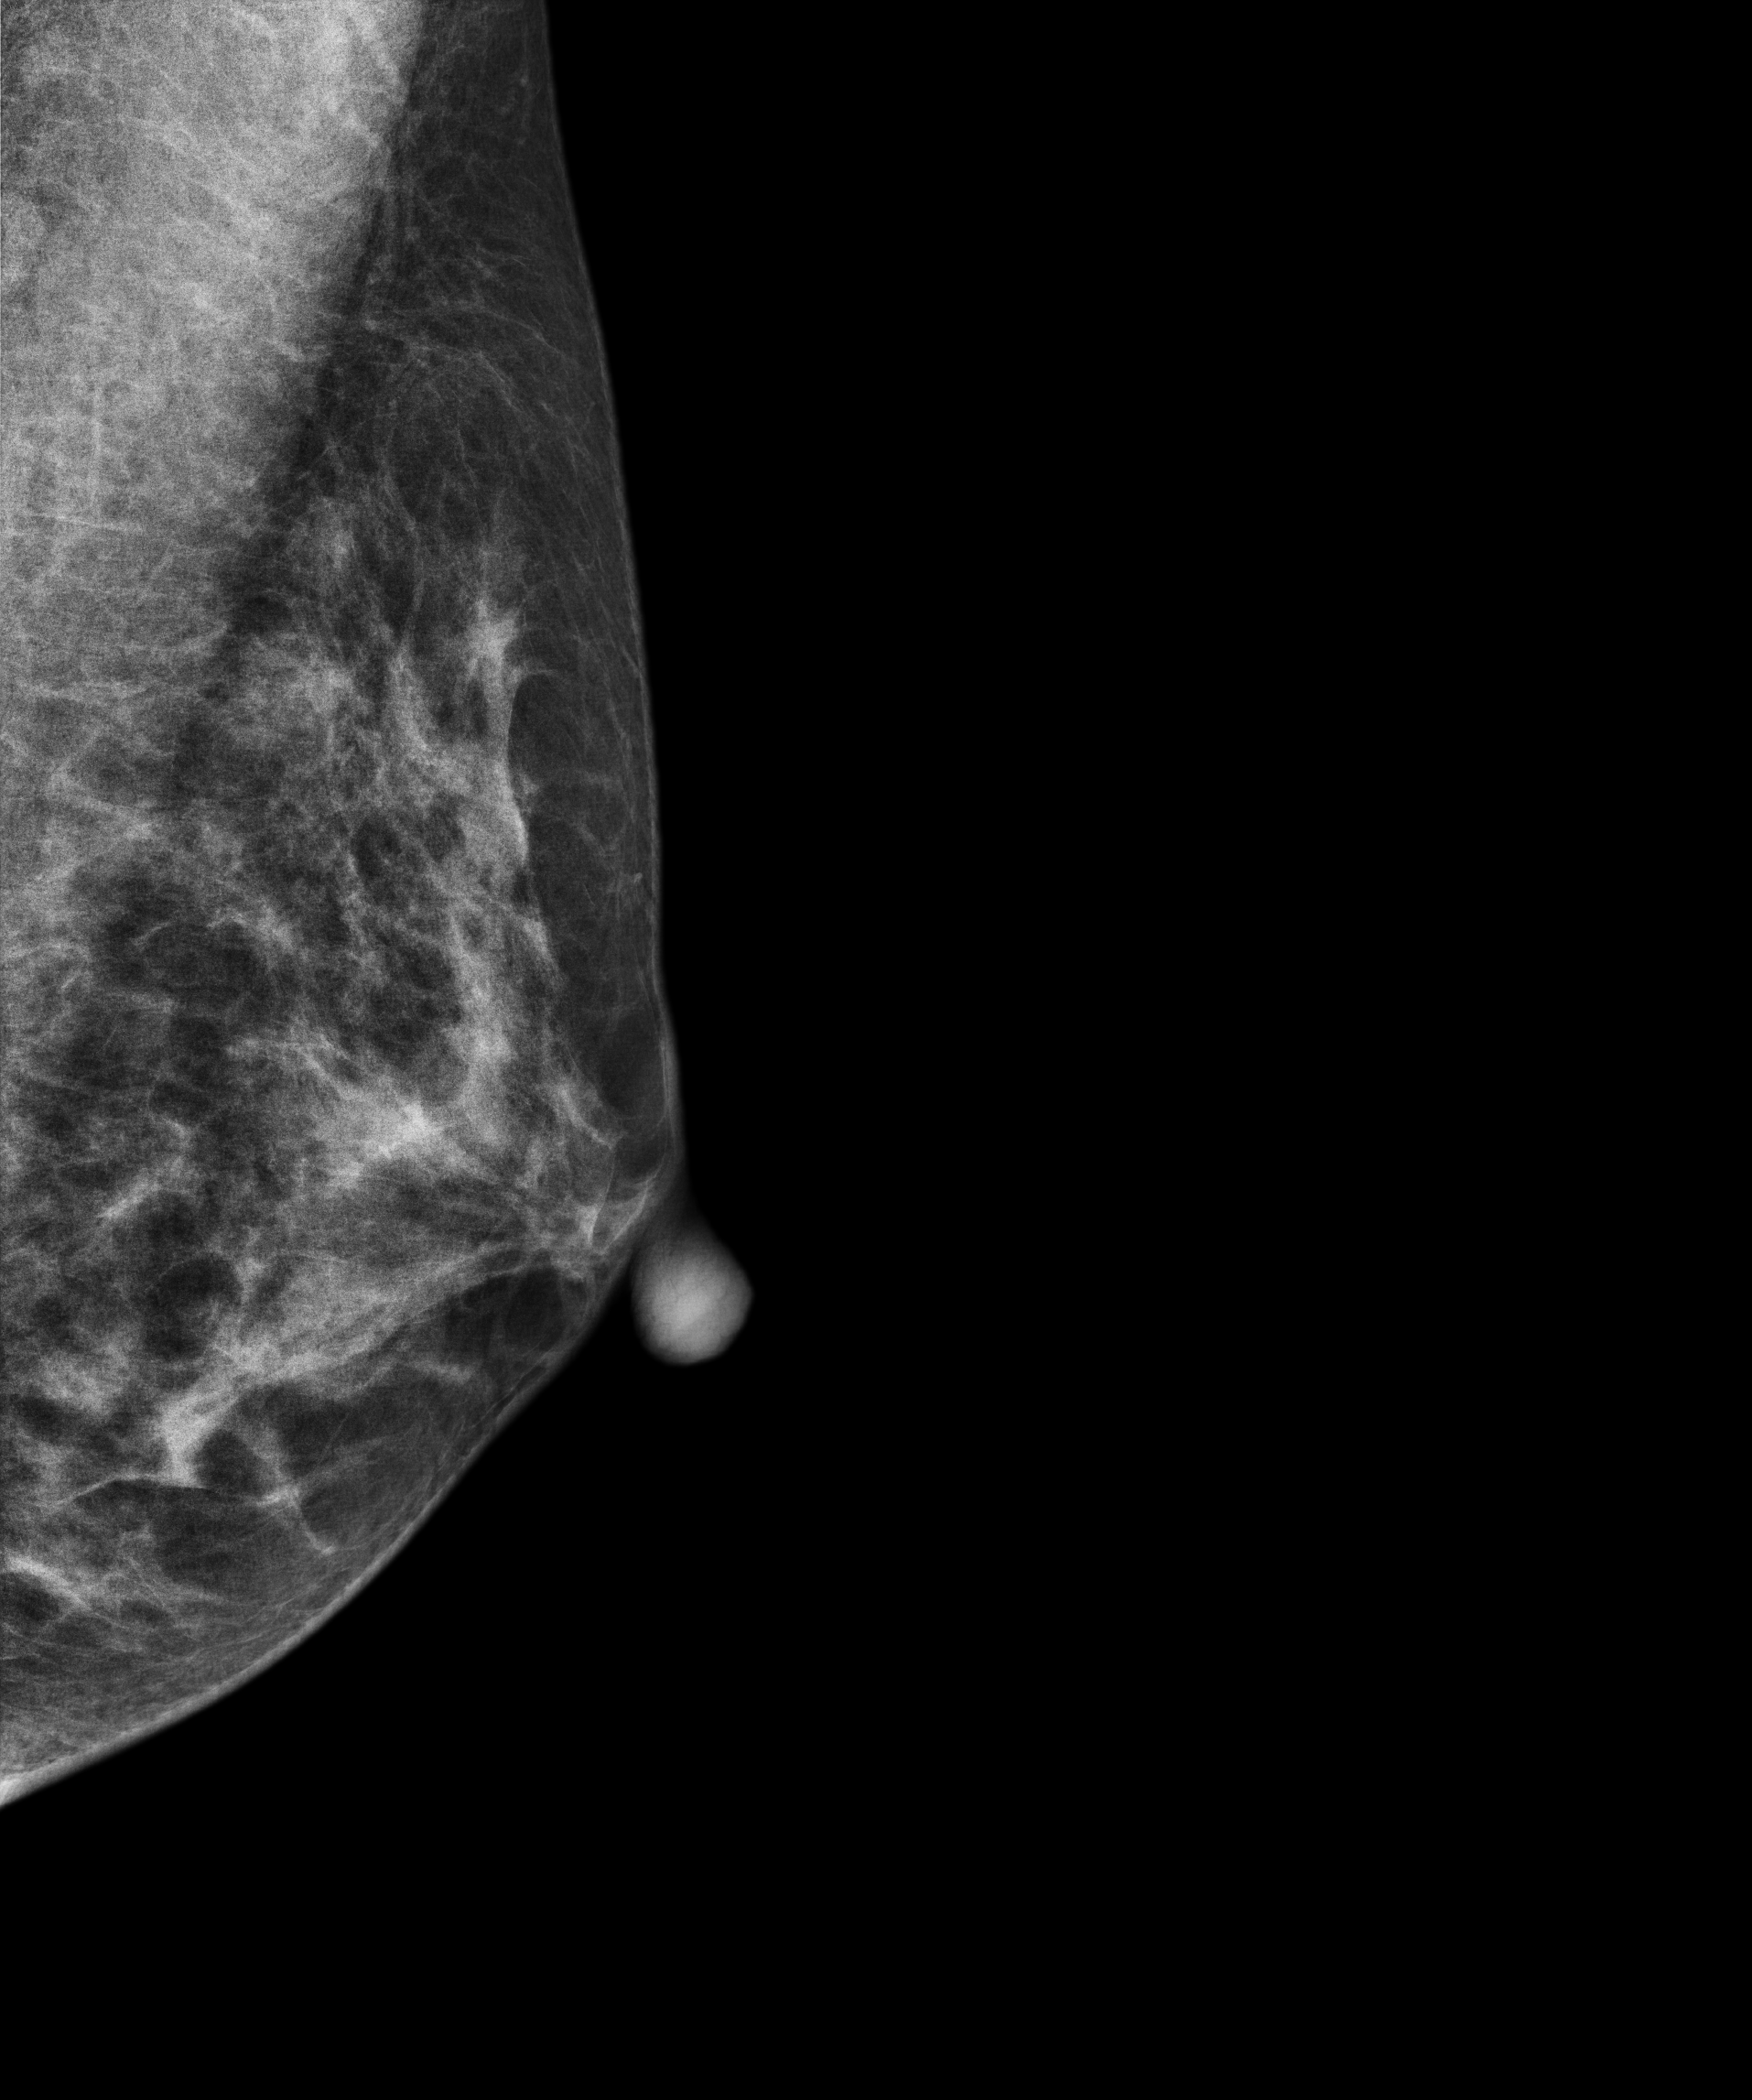
Left-breast mammogram, medio-lateral oblique. 51 y/o patient.
Contralateral breast — no documented abnormality on this side.